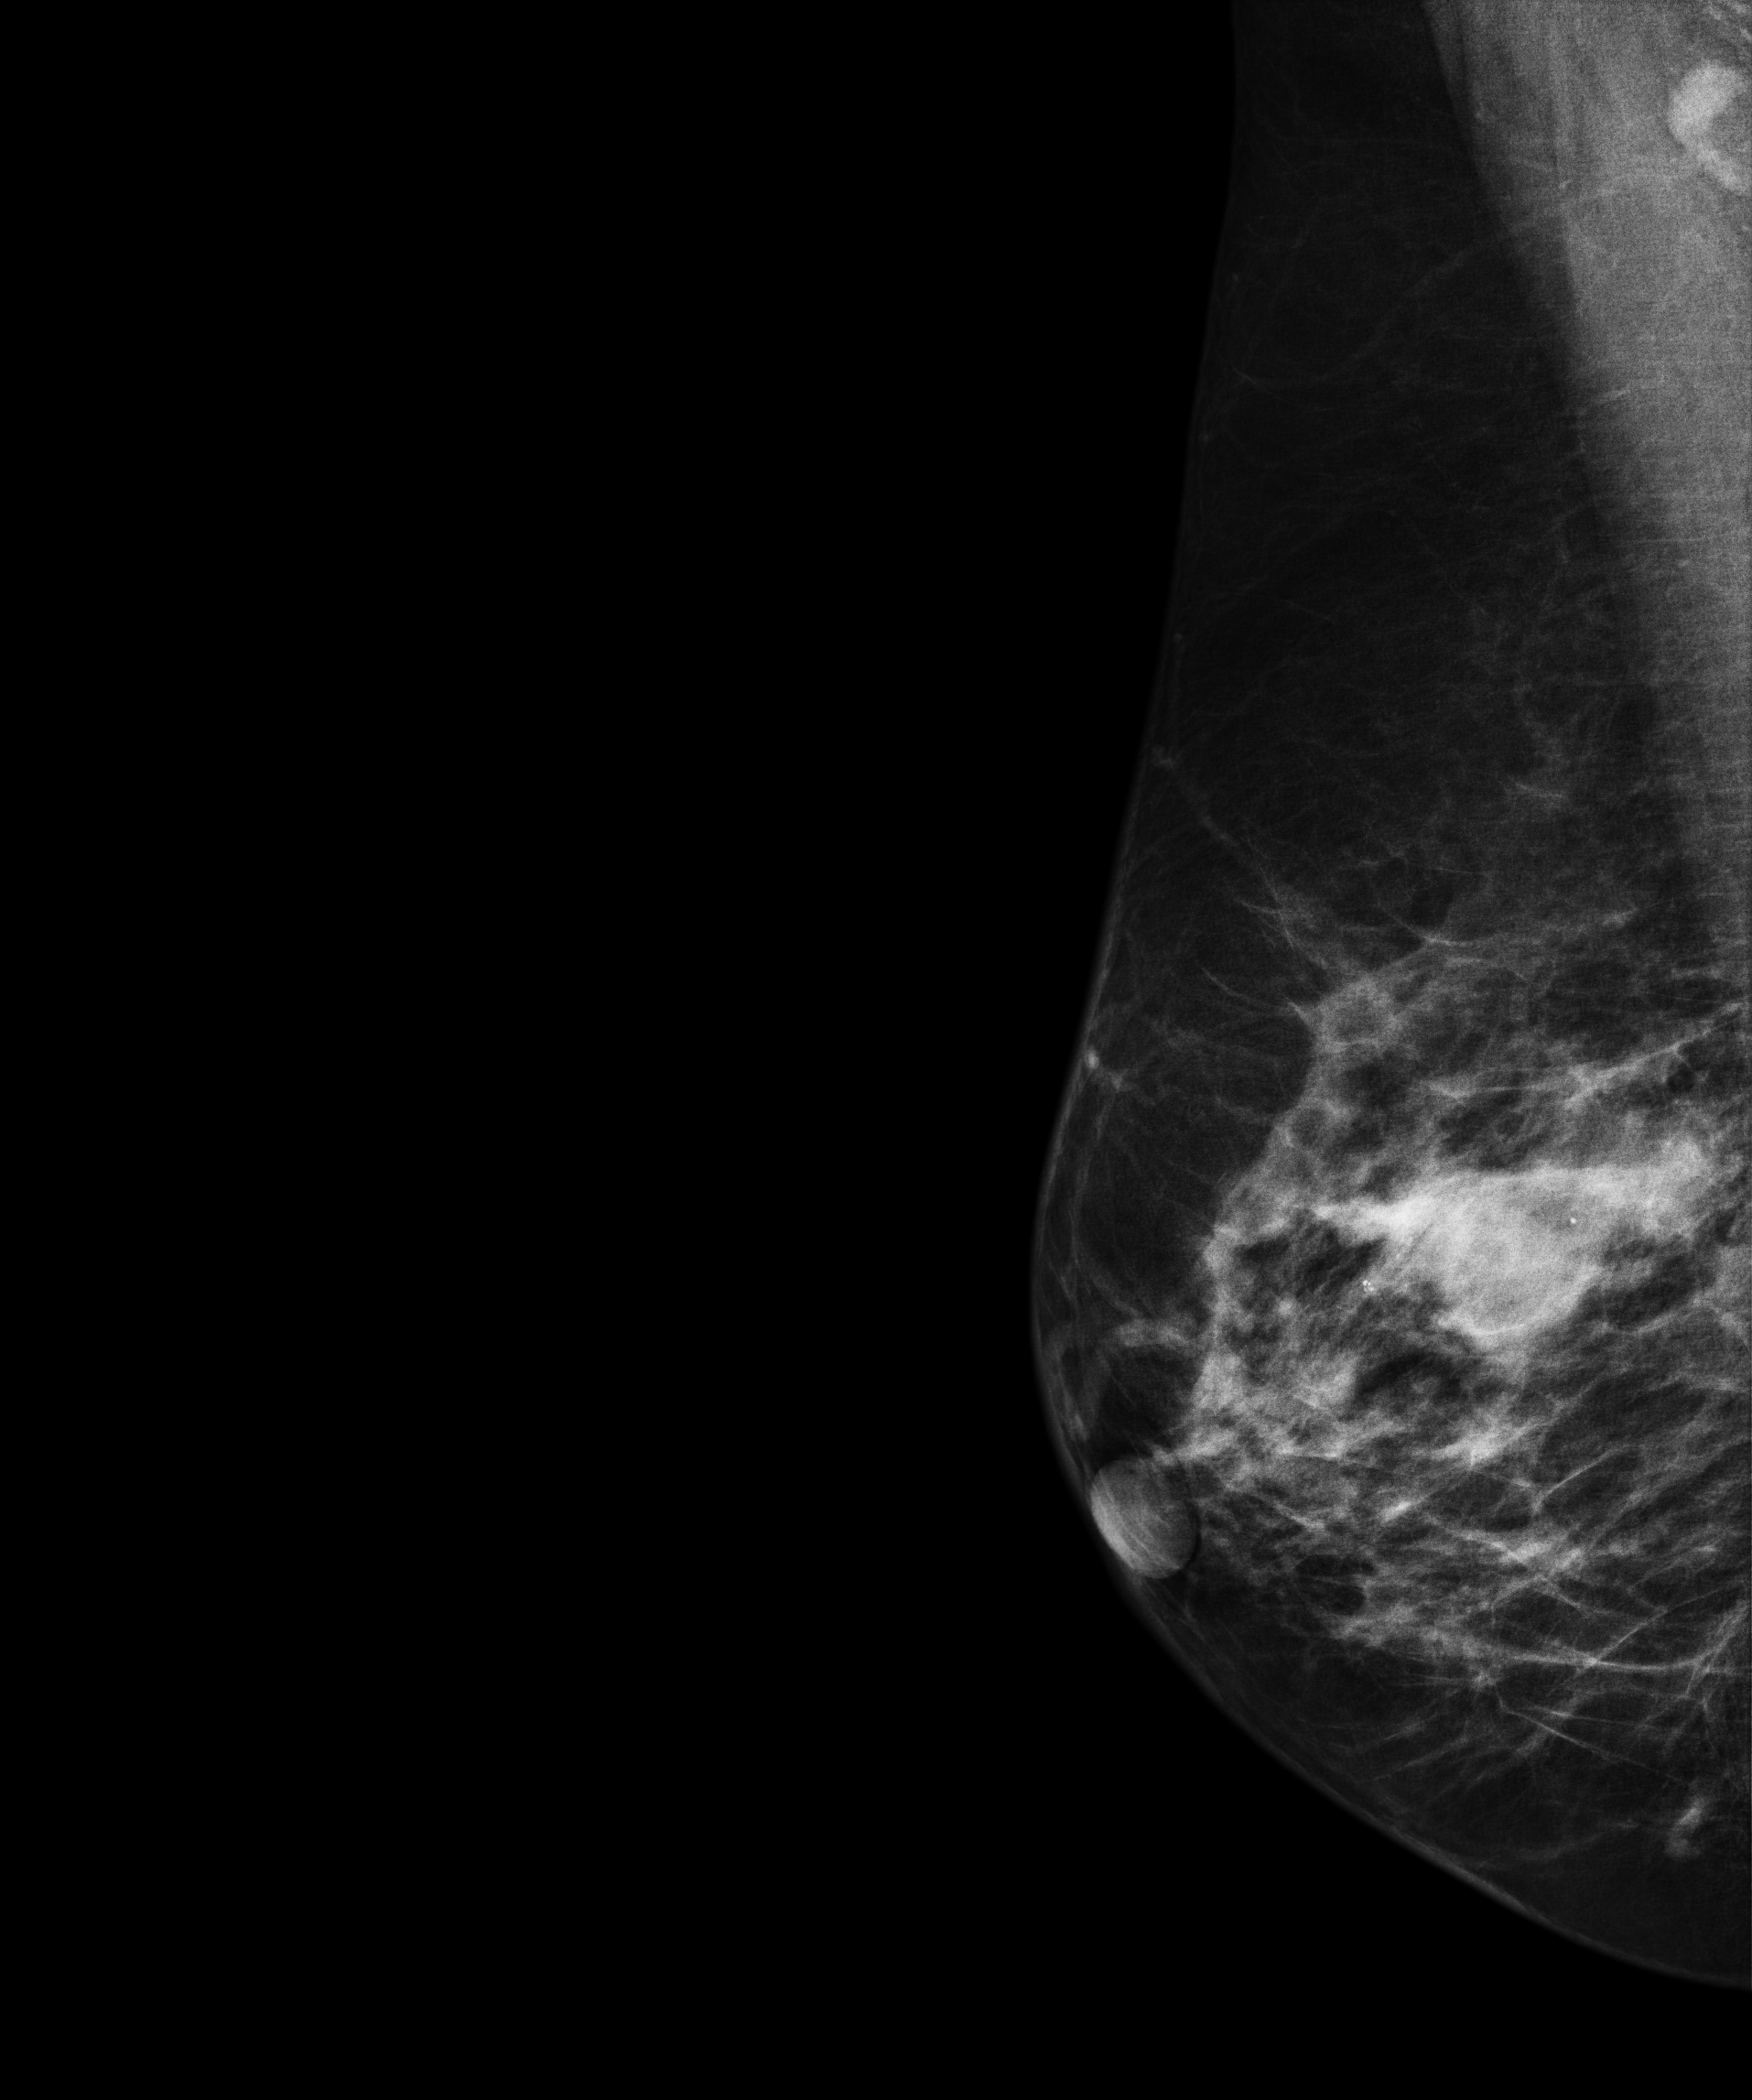
MLO mammogram of the right breast. 62 y/o patient.
This breast has a mass, biopsy-confirmed malignant. Molecular subtype: luminal A.